Left-breast mammogram, MLO. Patient age 49.
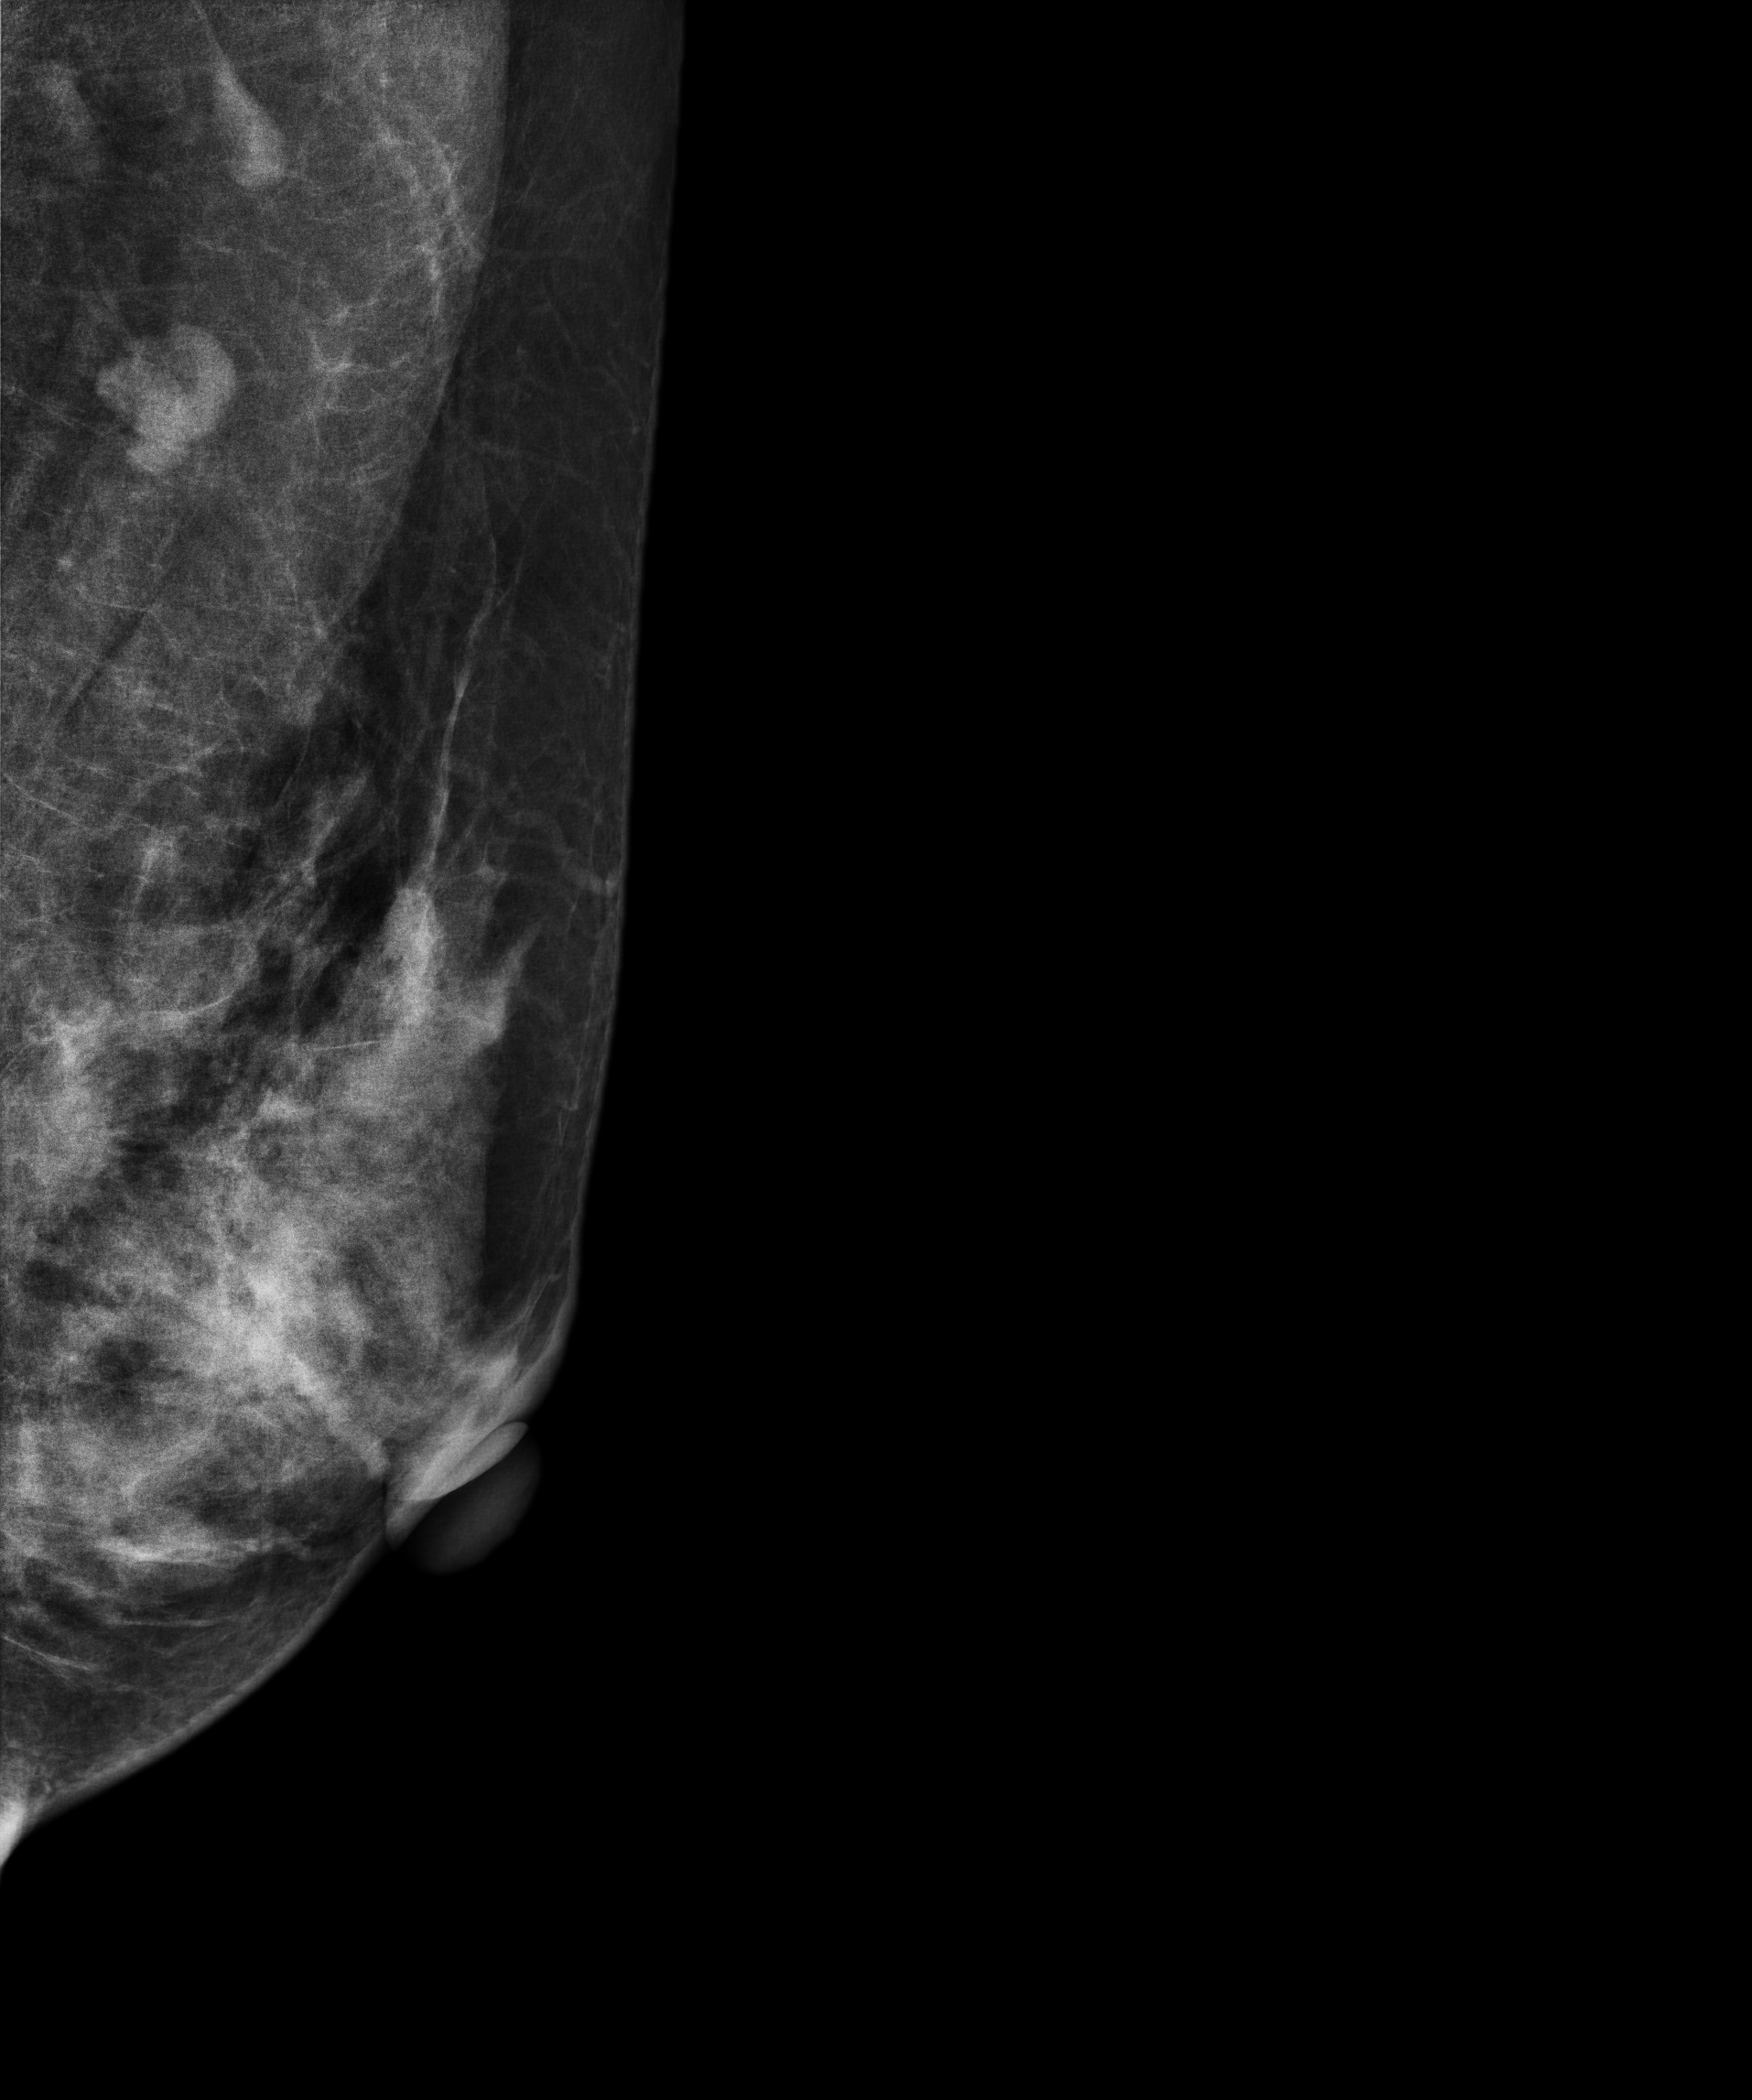
This breast has a mass, histologically confirmed malignant. Molecular subtype: luminal A.